Mammogram — left cranio-caudal. 52 y/o patient.
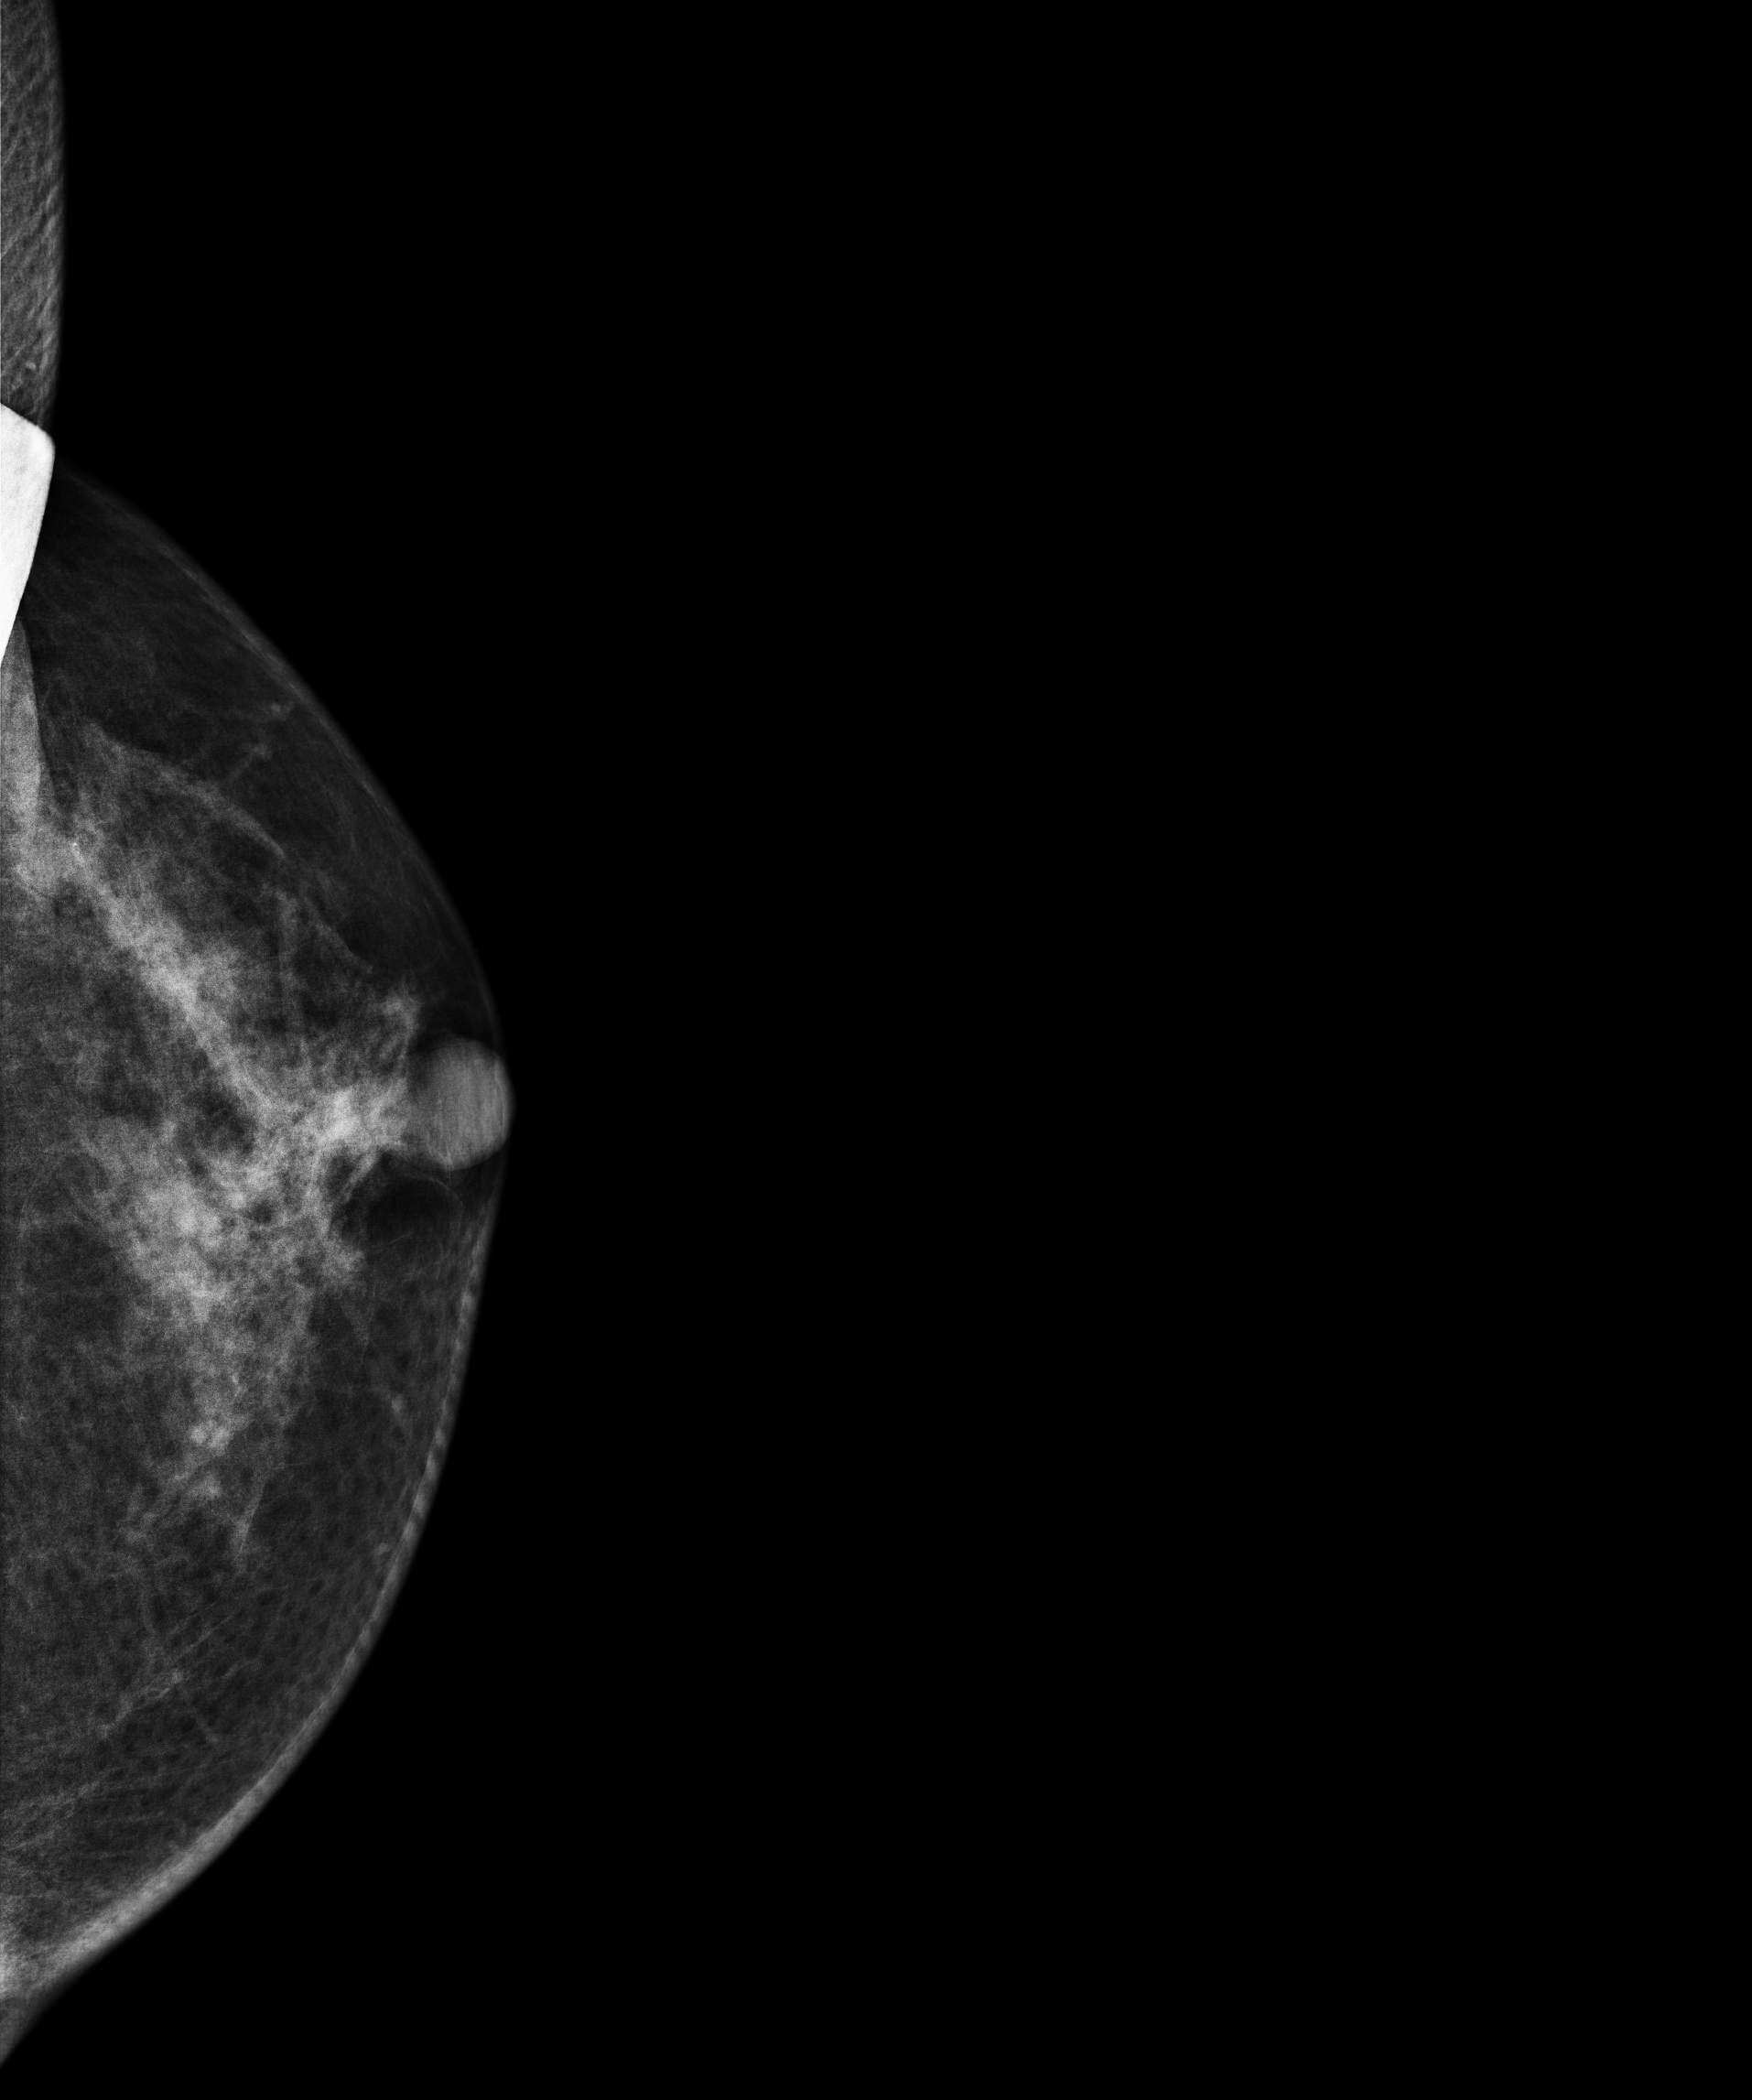
This breast has a mass, pathology-confirmed malignant. Molecular subtype: luminal A.